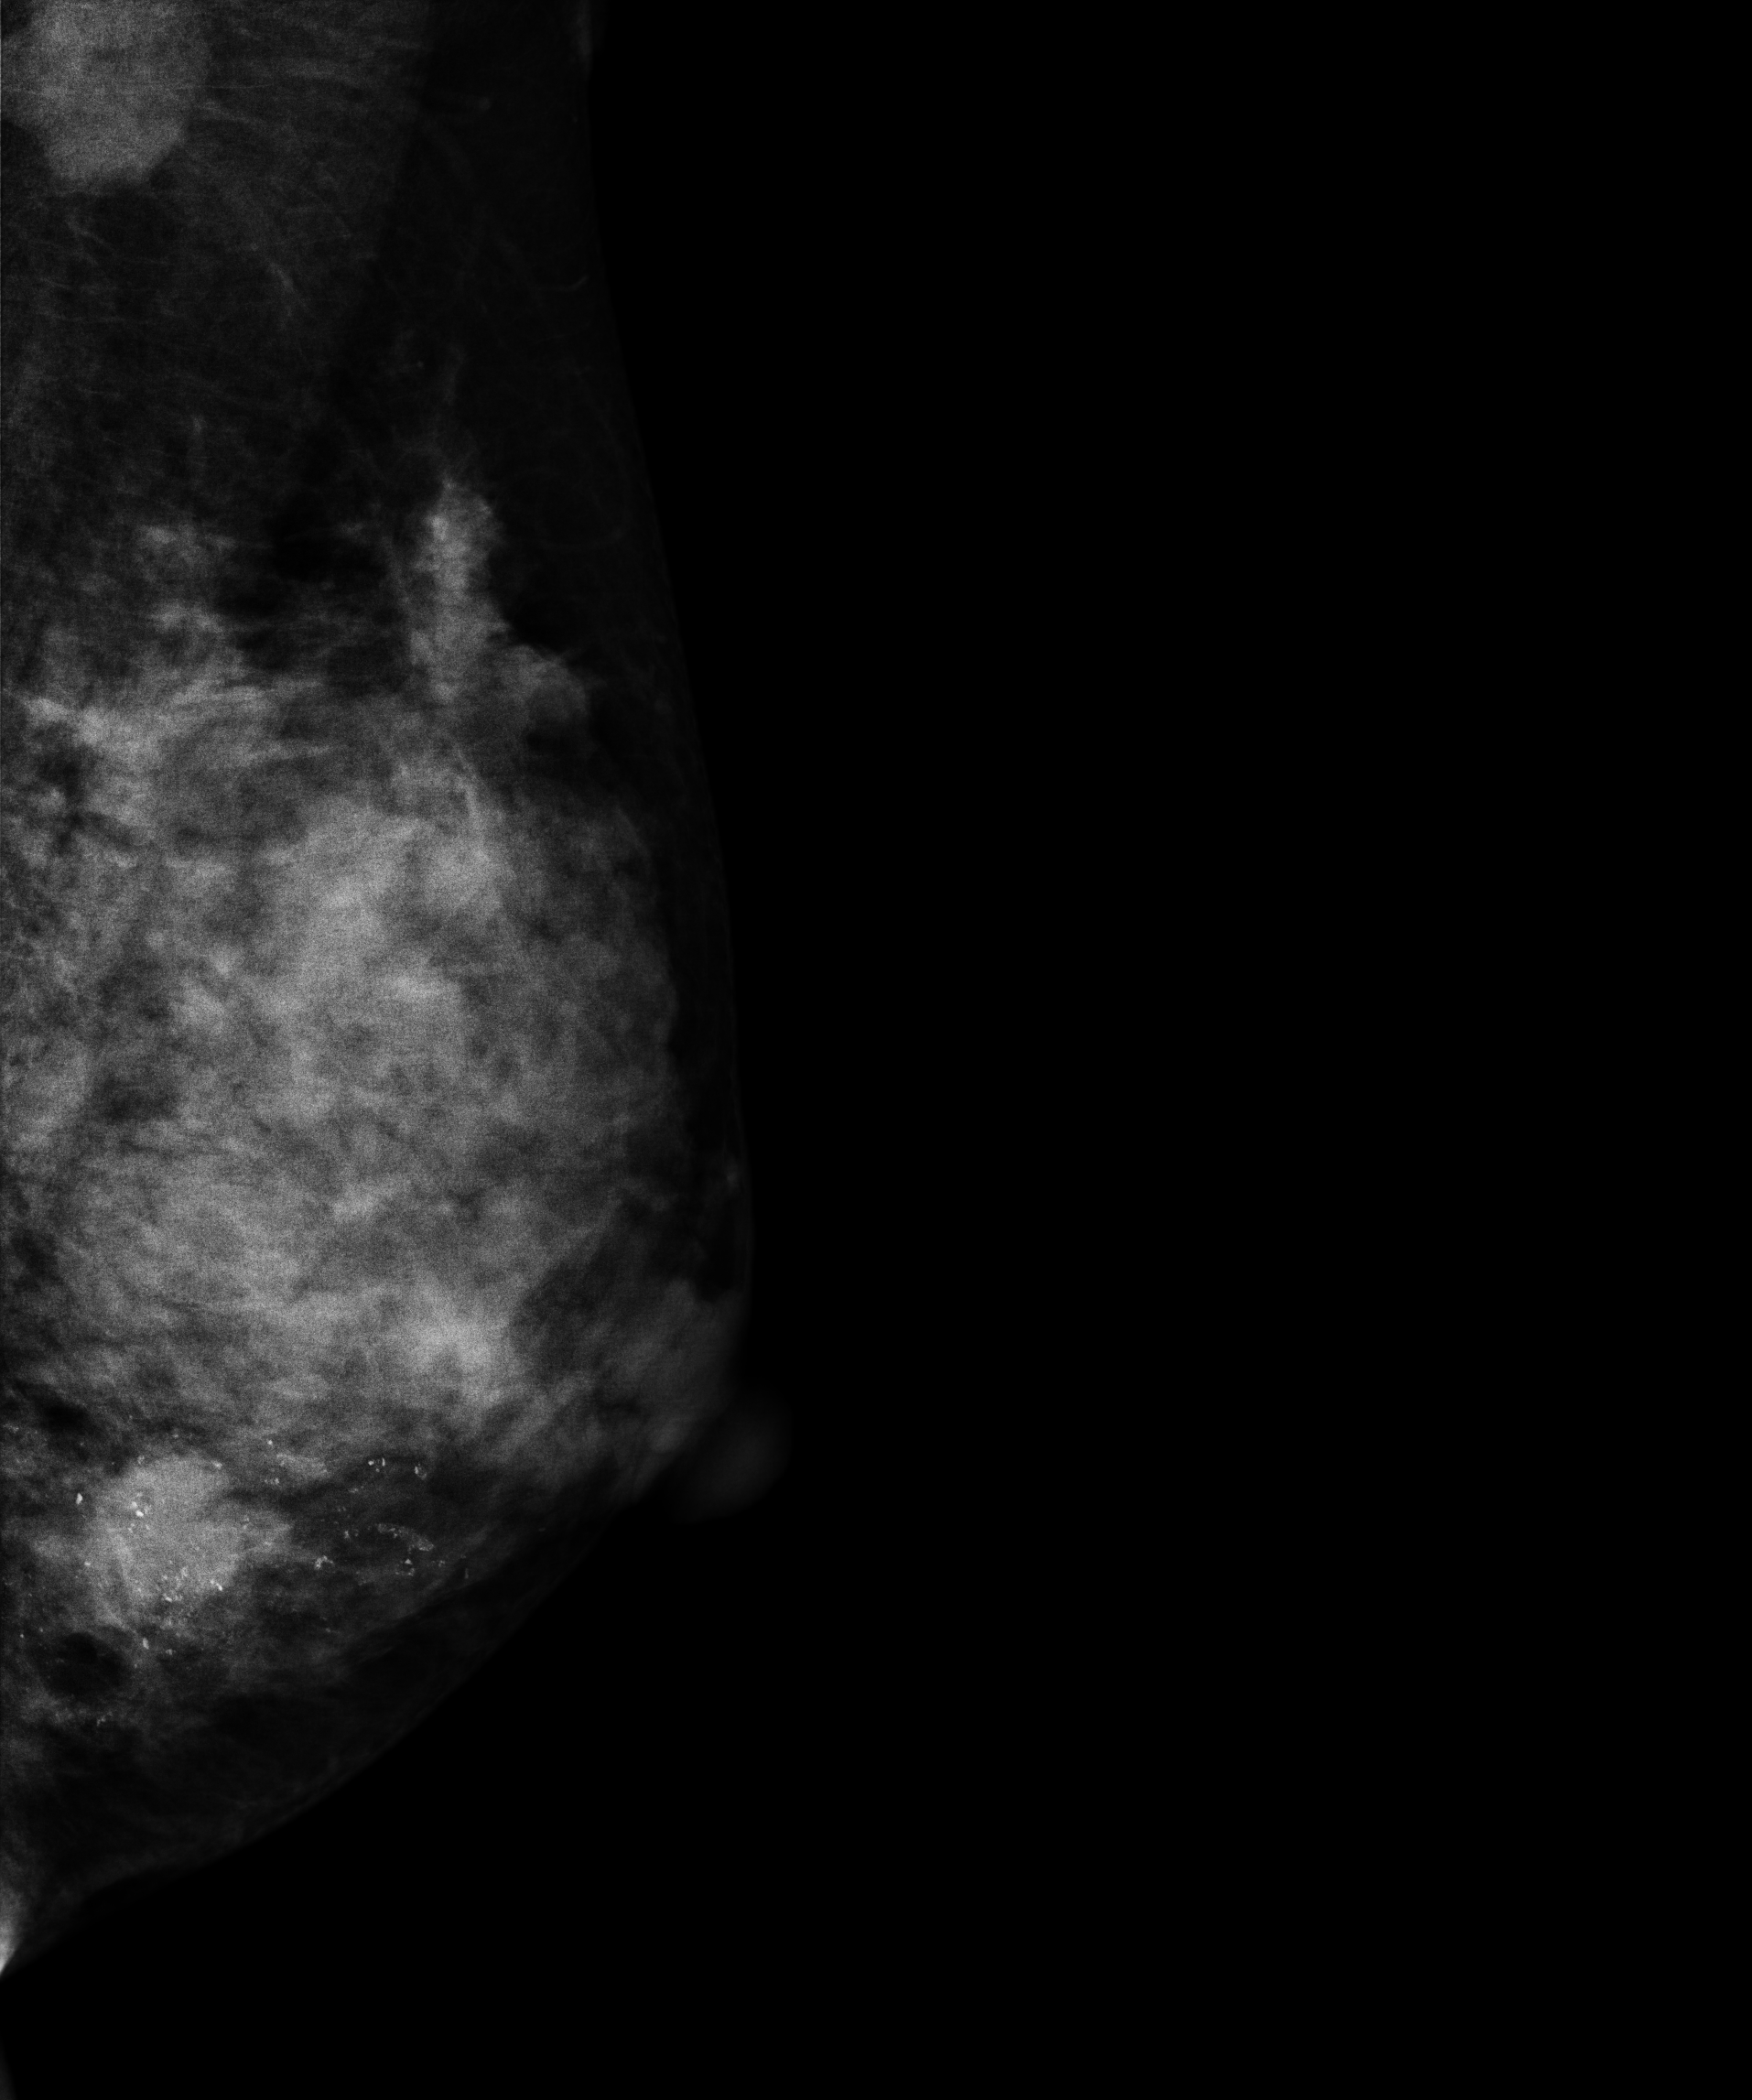
Mammogram — left medio-lateral oblique. 28-year-old patient.
This breast has calcifications, histologically confirmed malignant. Molecular subtype: luminal A.